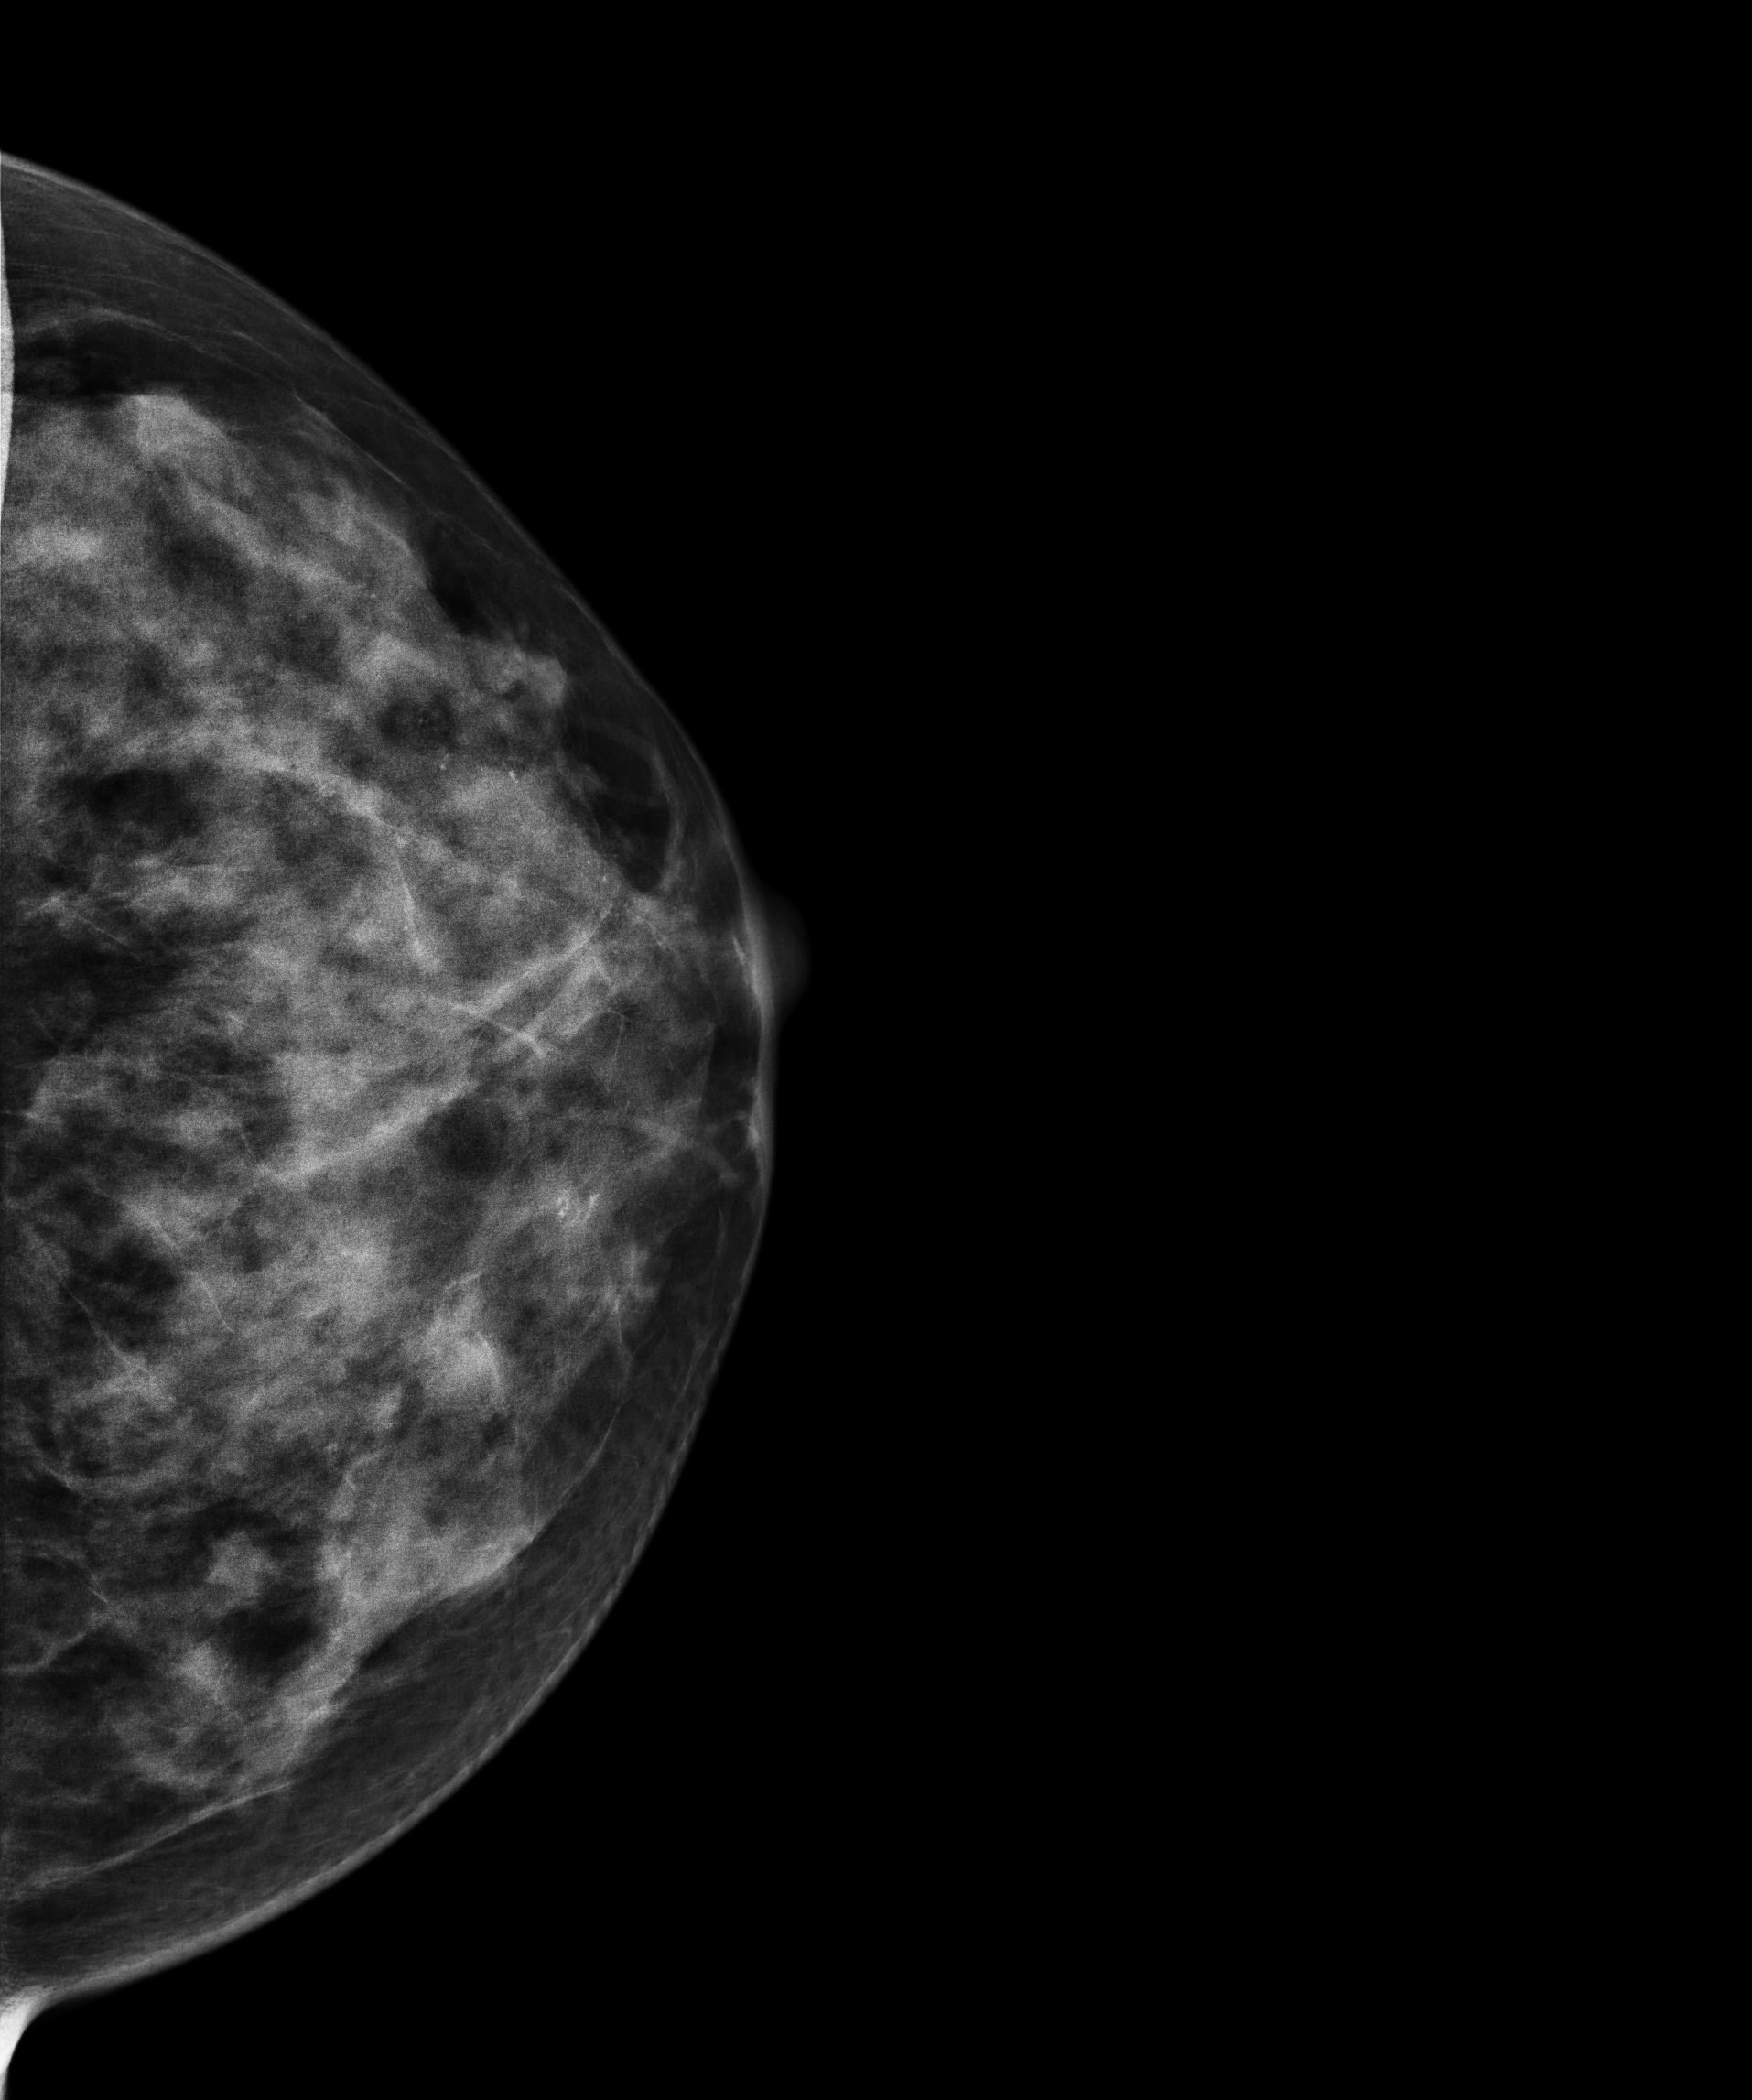
CC mammogram of the left breast. 47 y/o patient.
Contralateral breast — no documented abnormality on this side.